Mammogram, right breast, medio-lateral oblique view. Patient age 50.
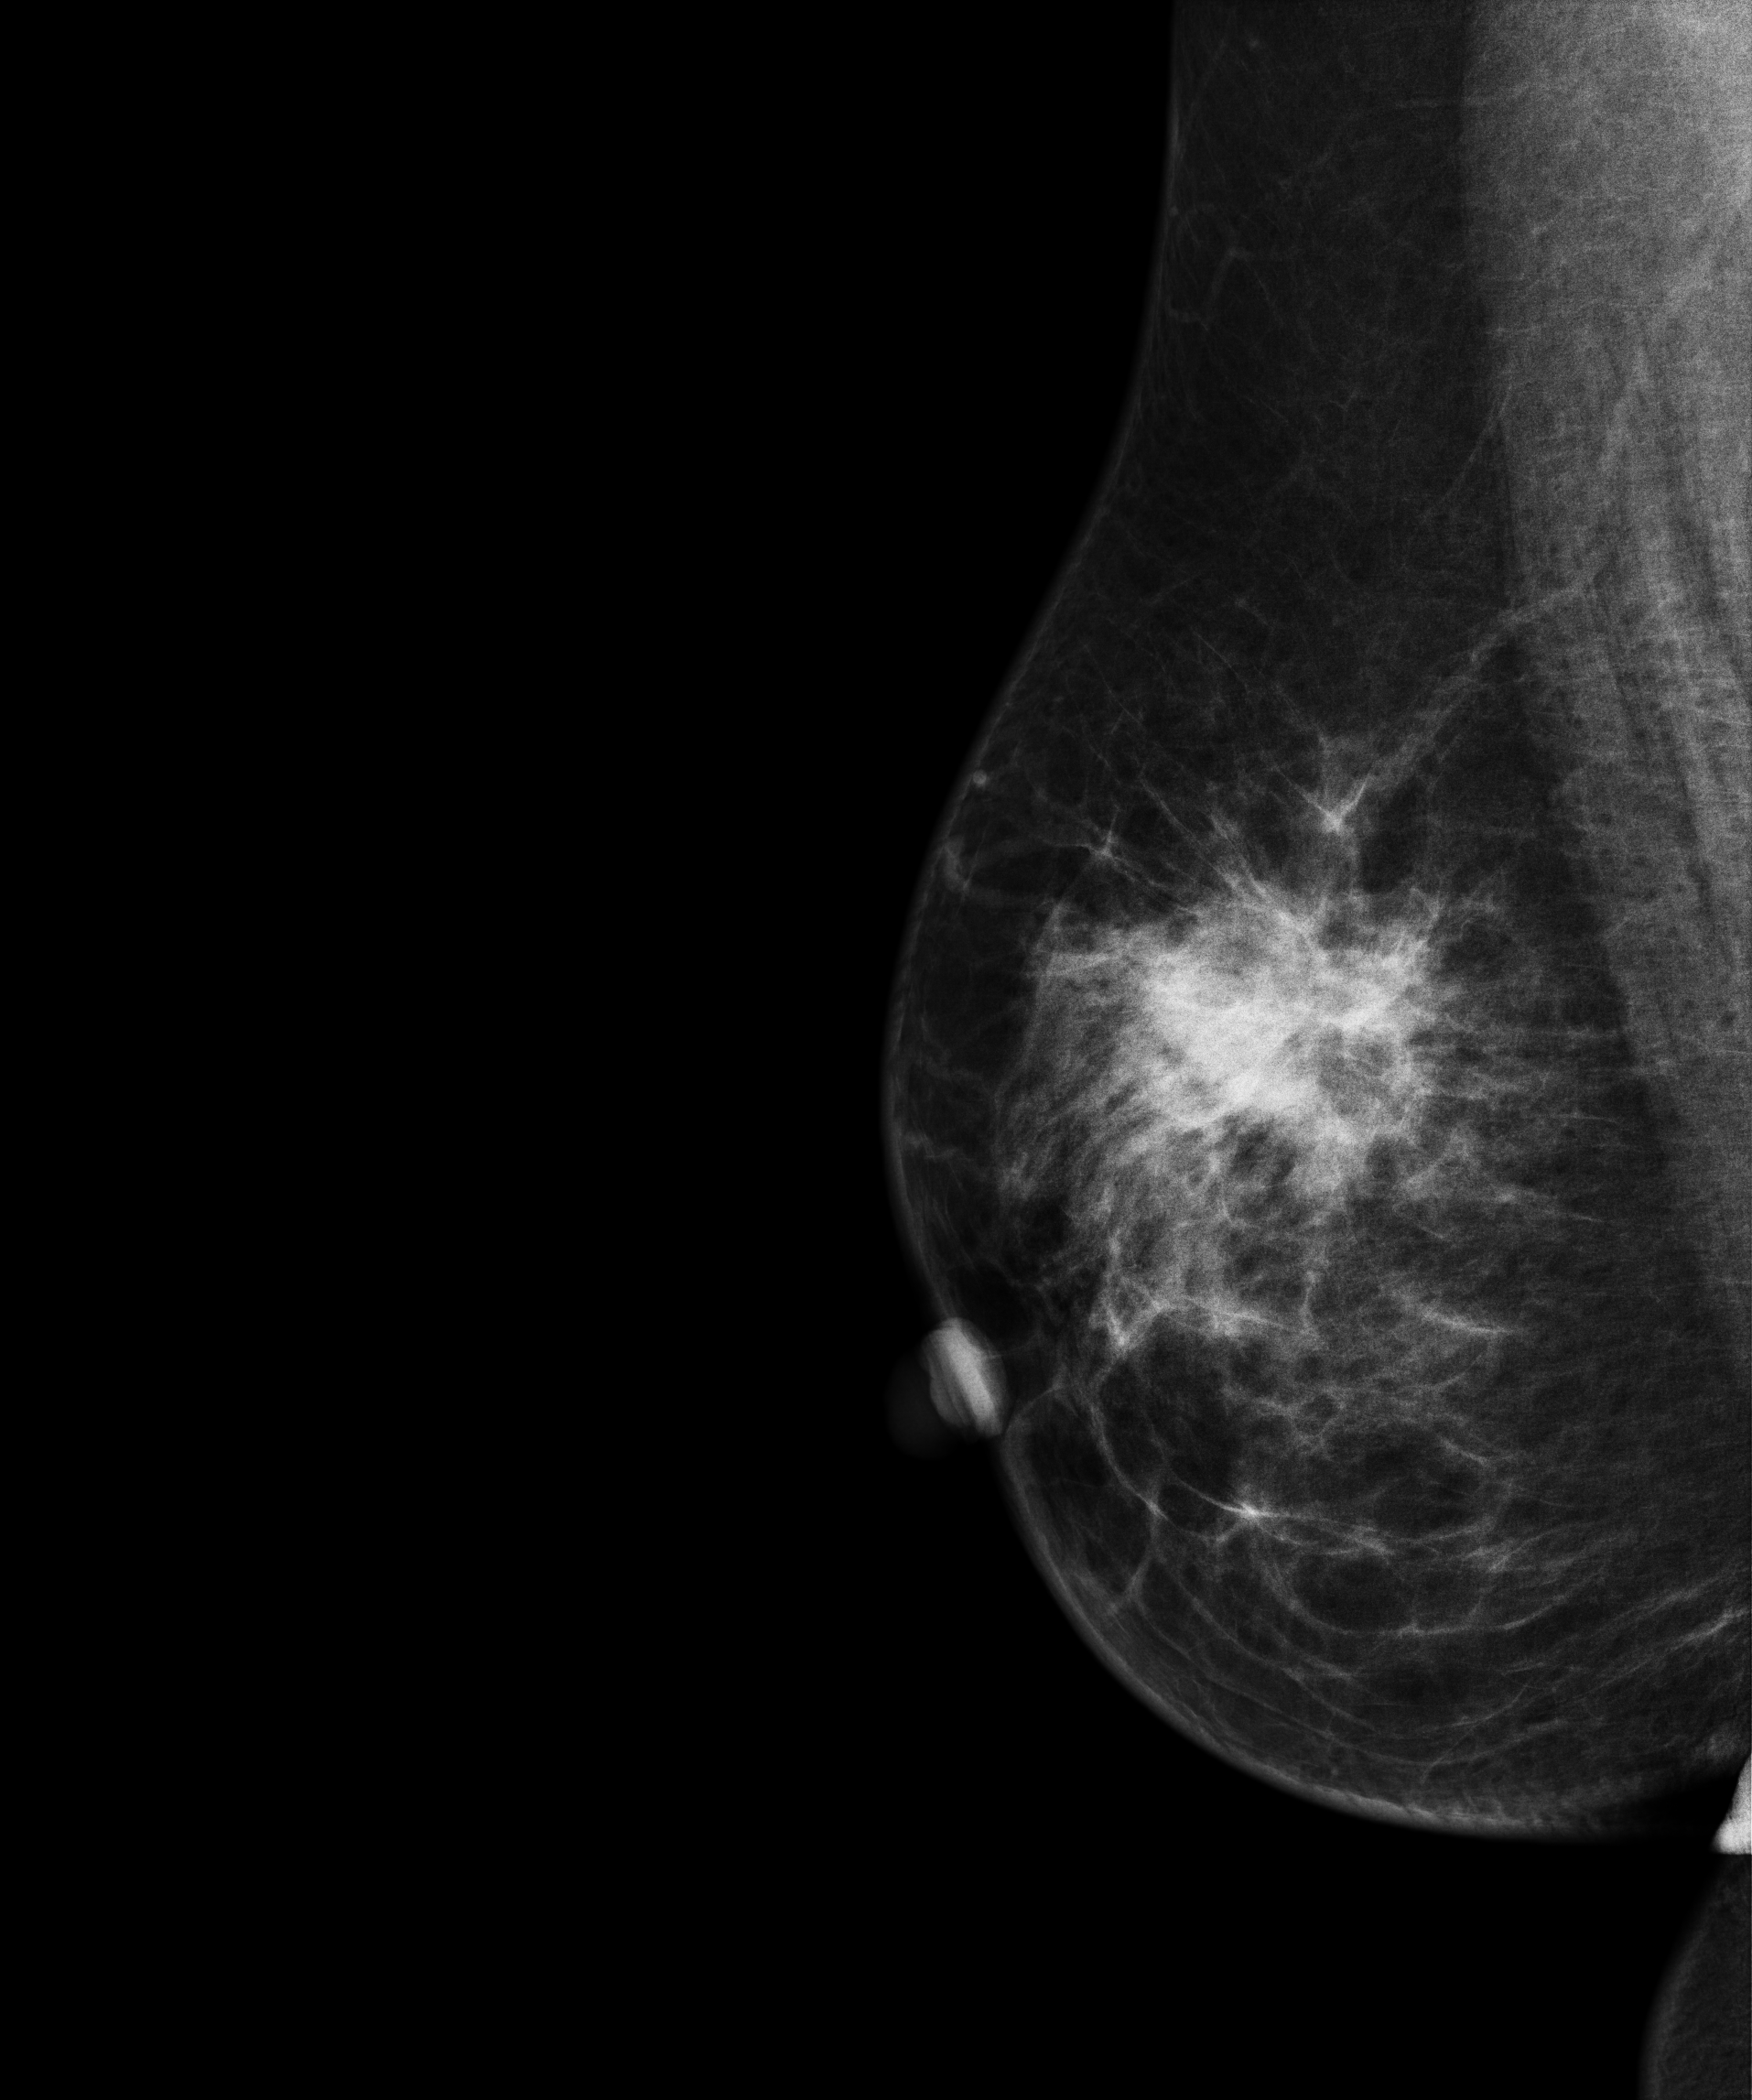
This breast has a mass, pathology-confirmed malignant. Molecular subtype: luminal B.